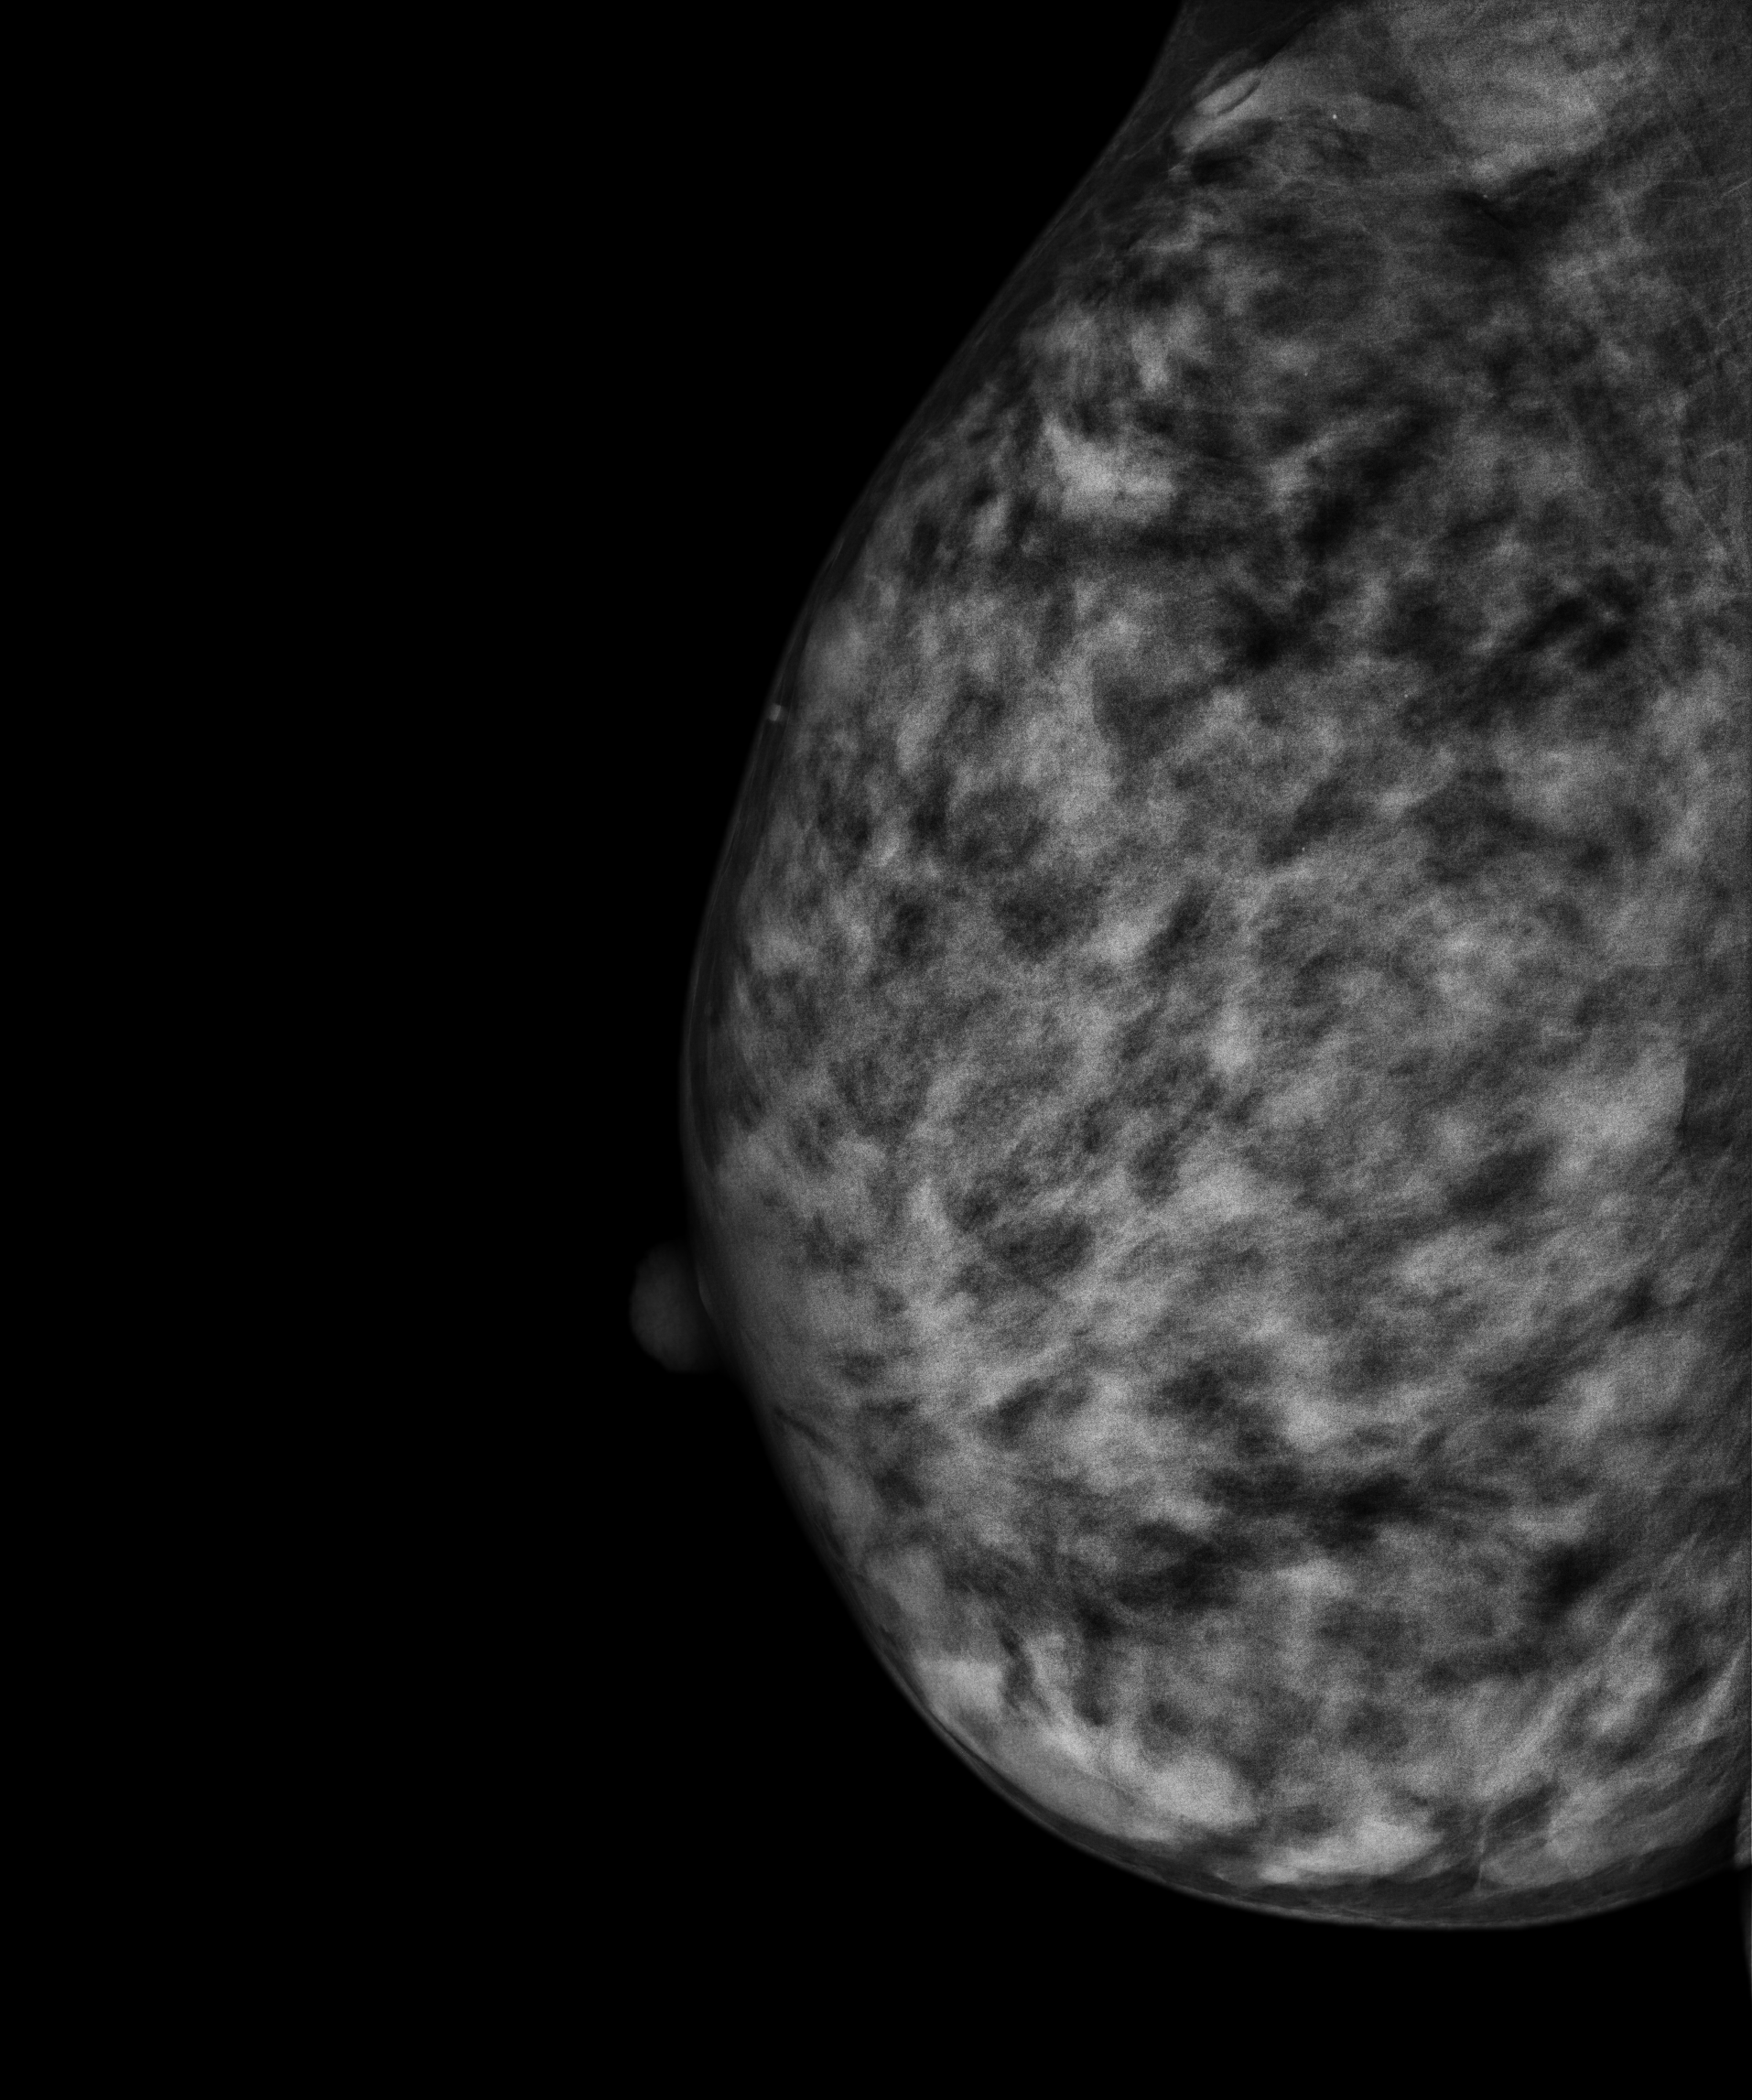
Medio-lateral oblique mammogram of the right breast. 41-year-old patient.
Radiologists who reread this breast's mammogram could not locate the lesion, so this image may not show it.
This breast has a mass and calcifications, biopsy-proven benign.